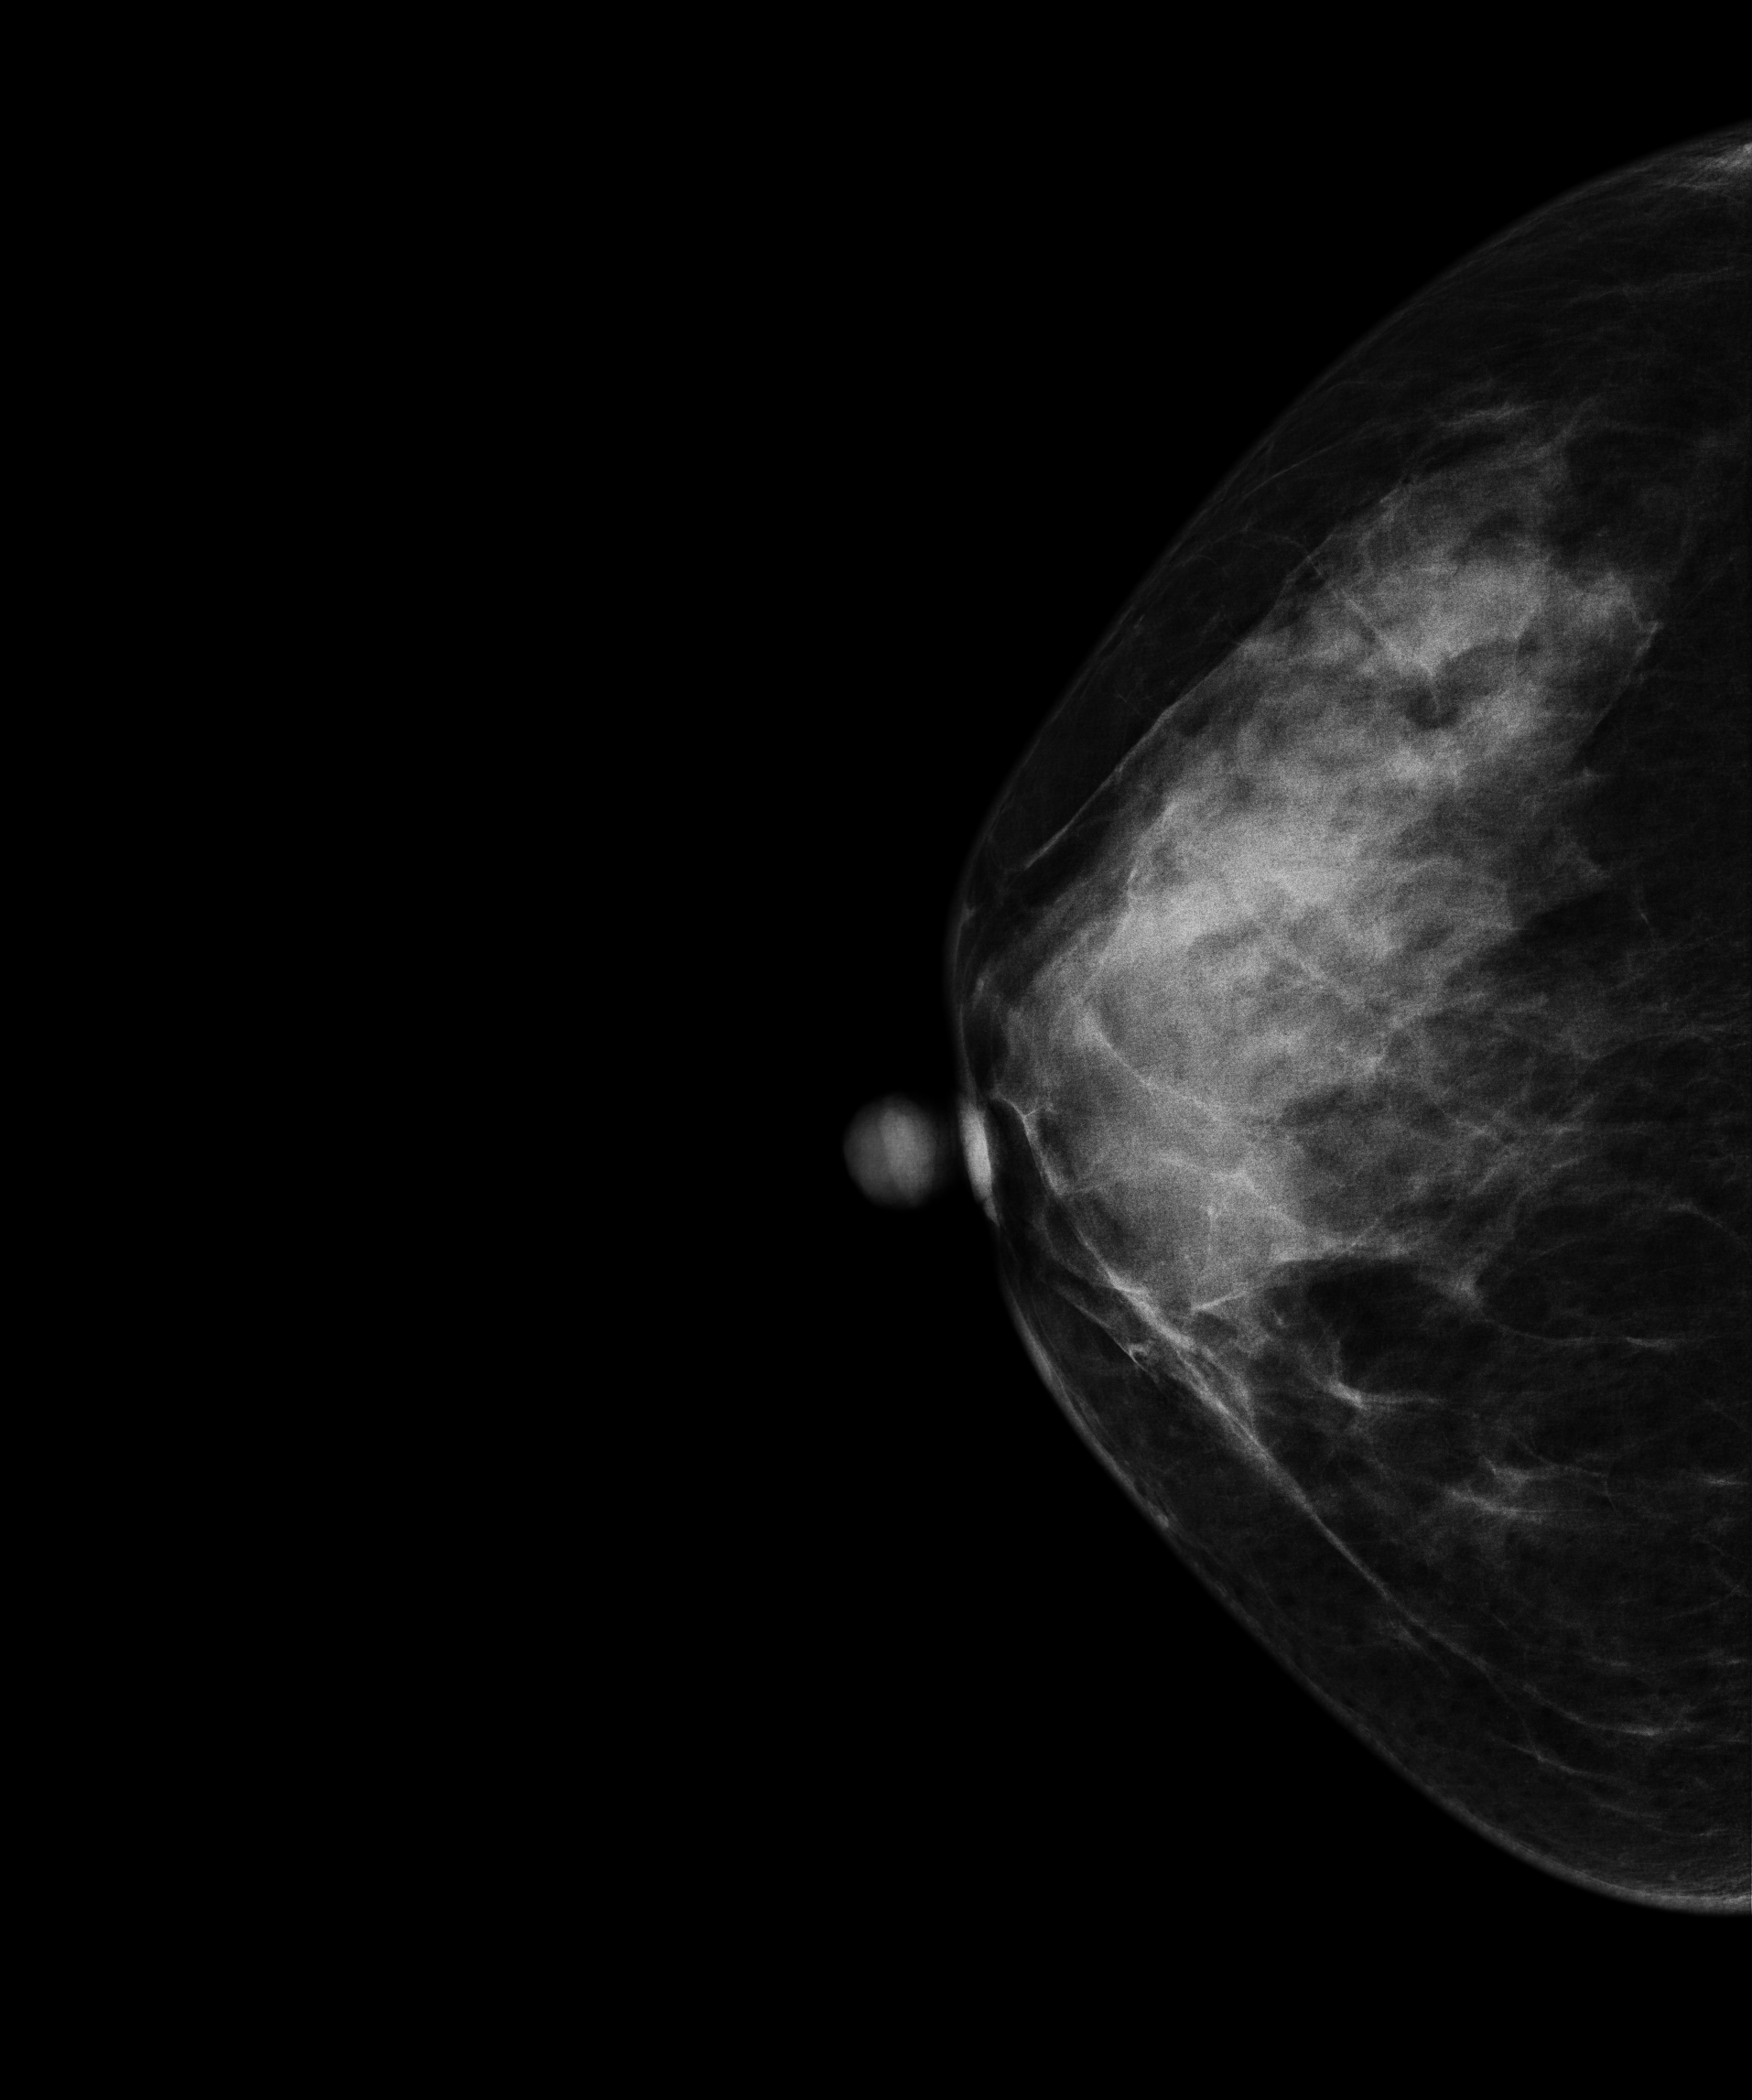
Cranio-caudal mammogram of the right breast. Patient age 41.
Contralateral breast — no documented abnormality on this side.